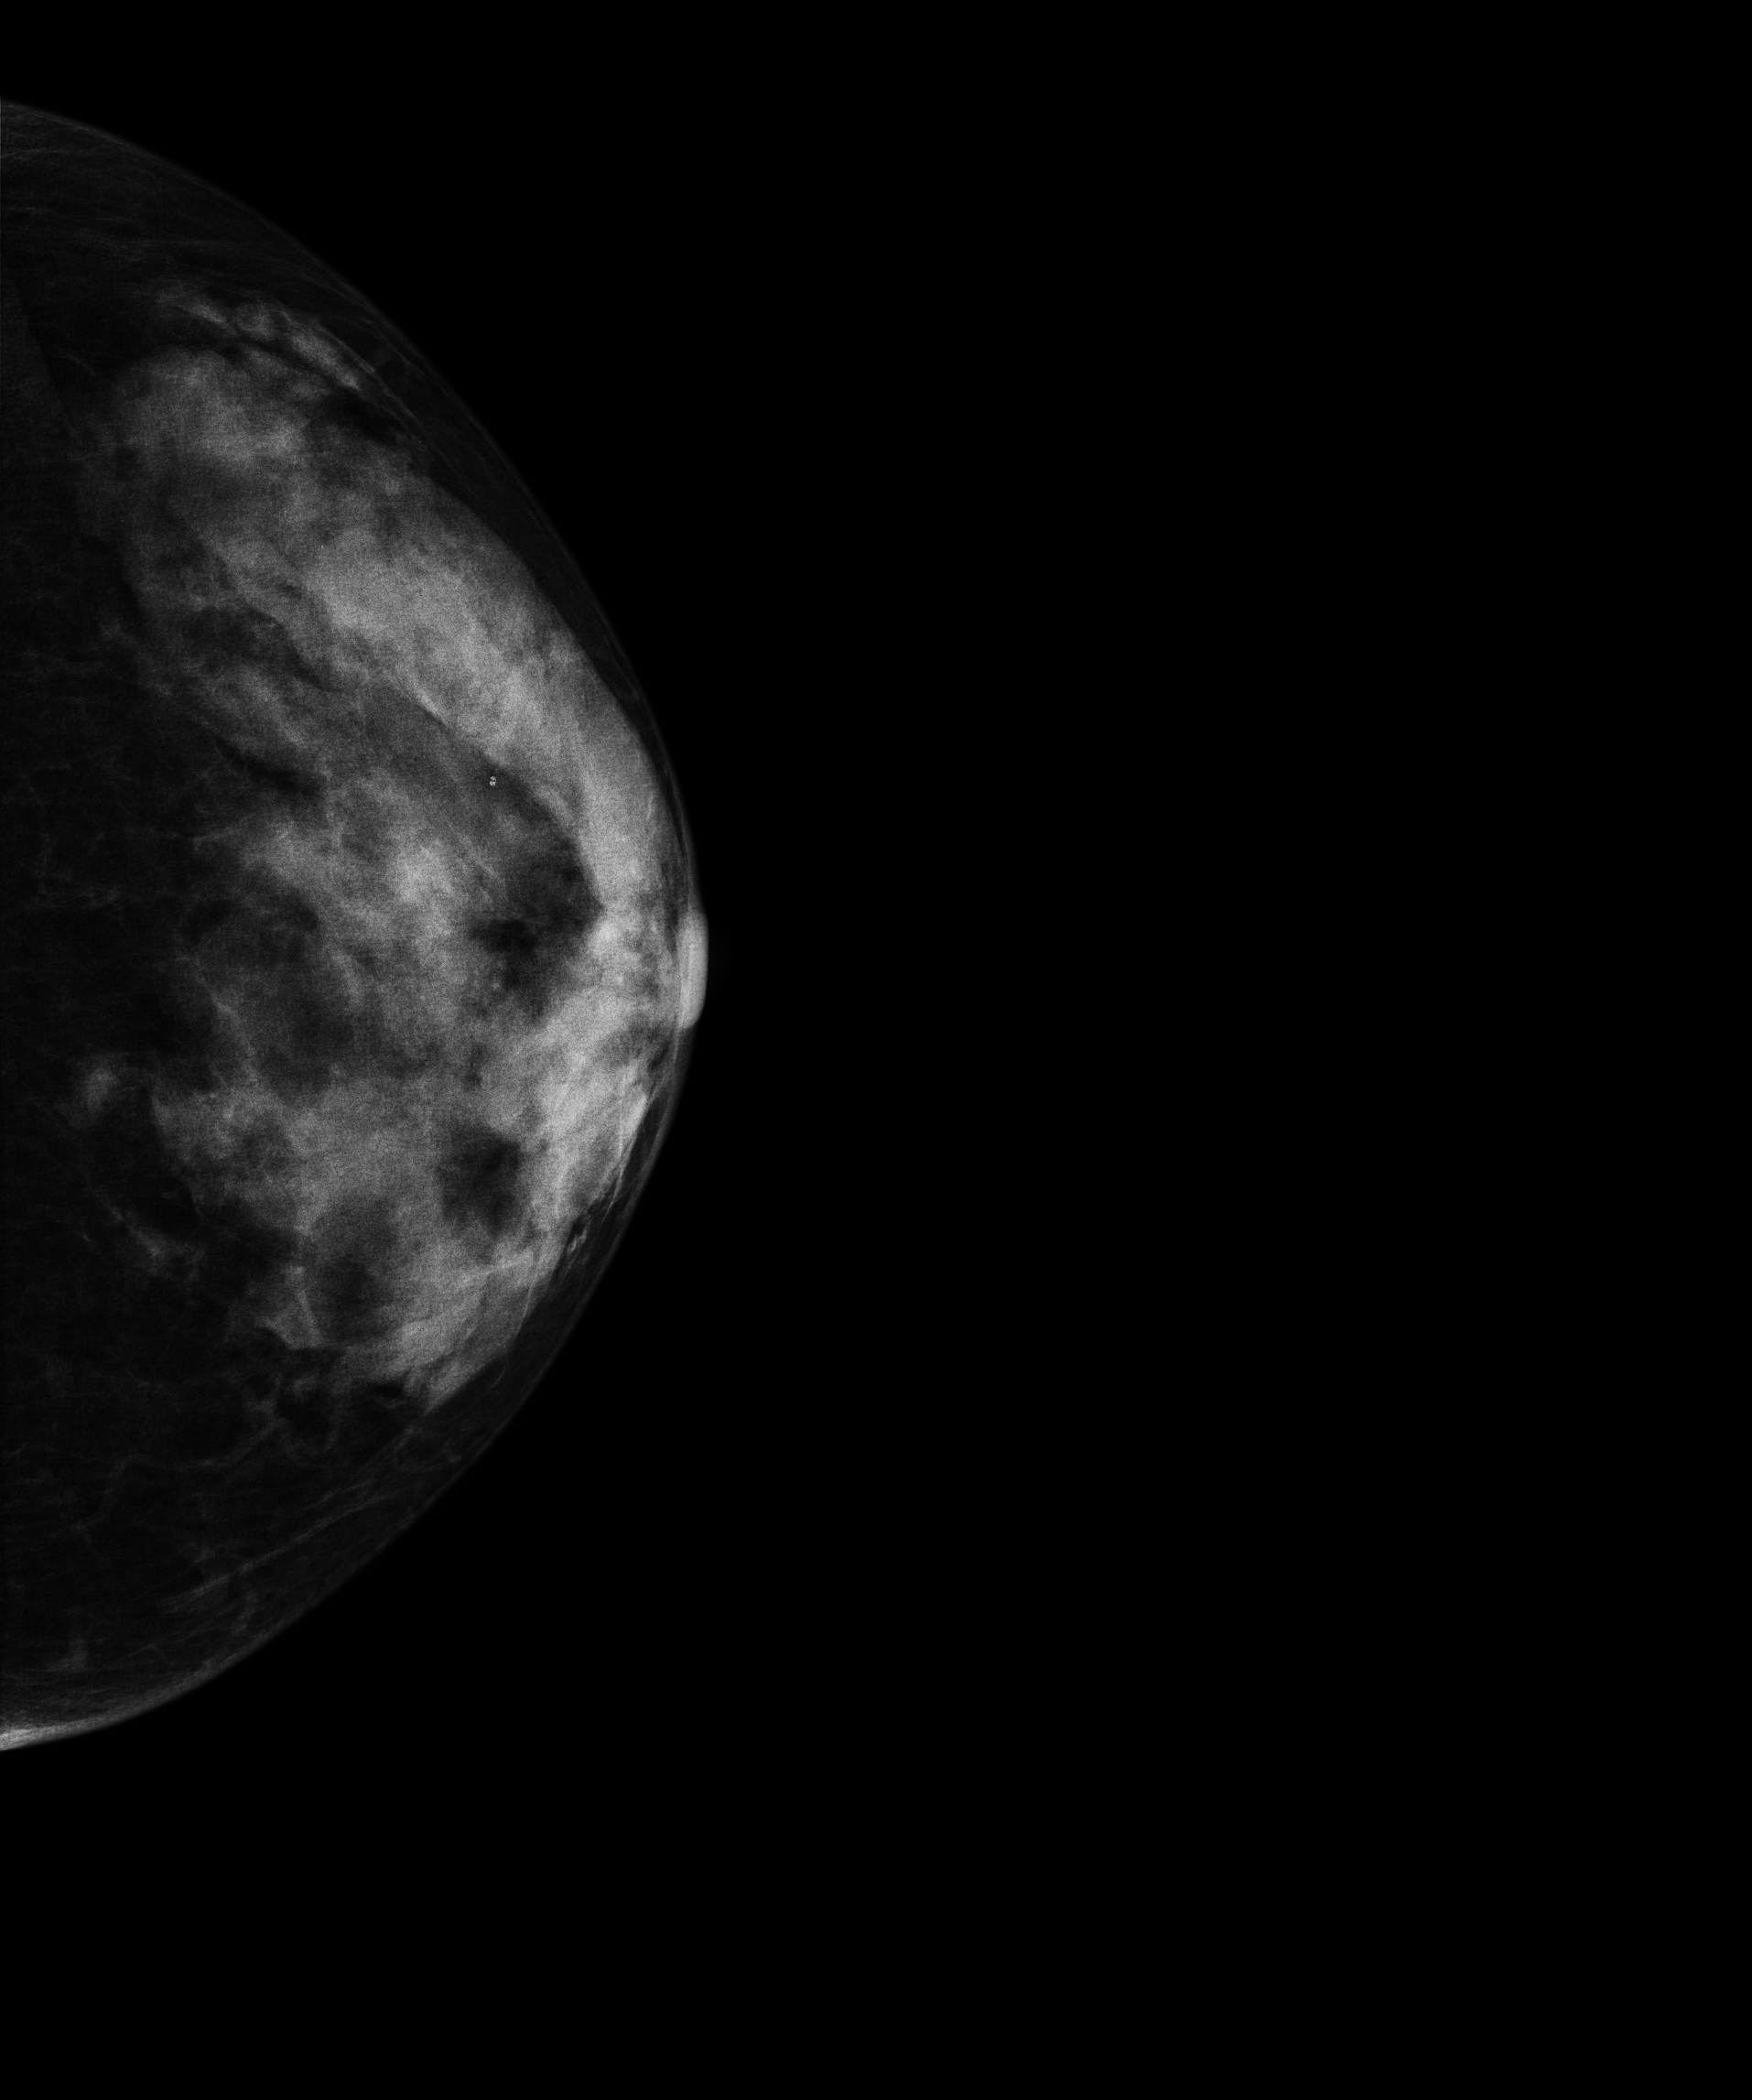
Mammogram — left CC. 60 y/o patient.
Contralateral breast — no documented abnormality on this side.